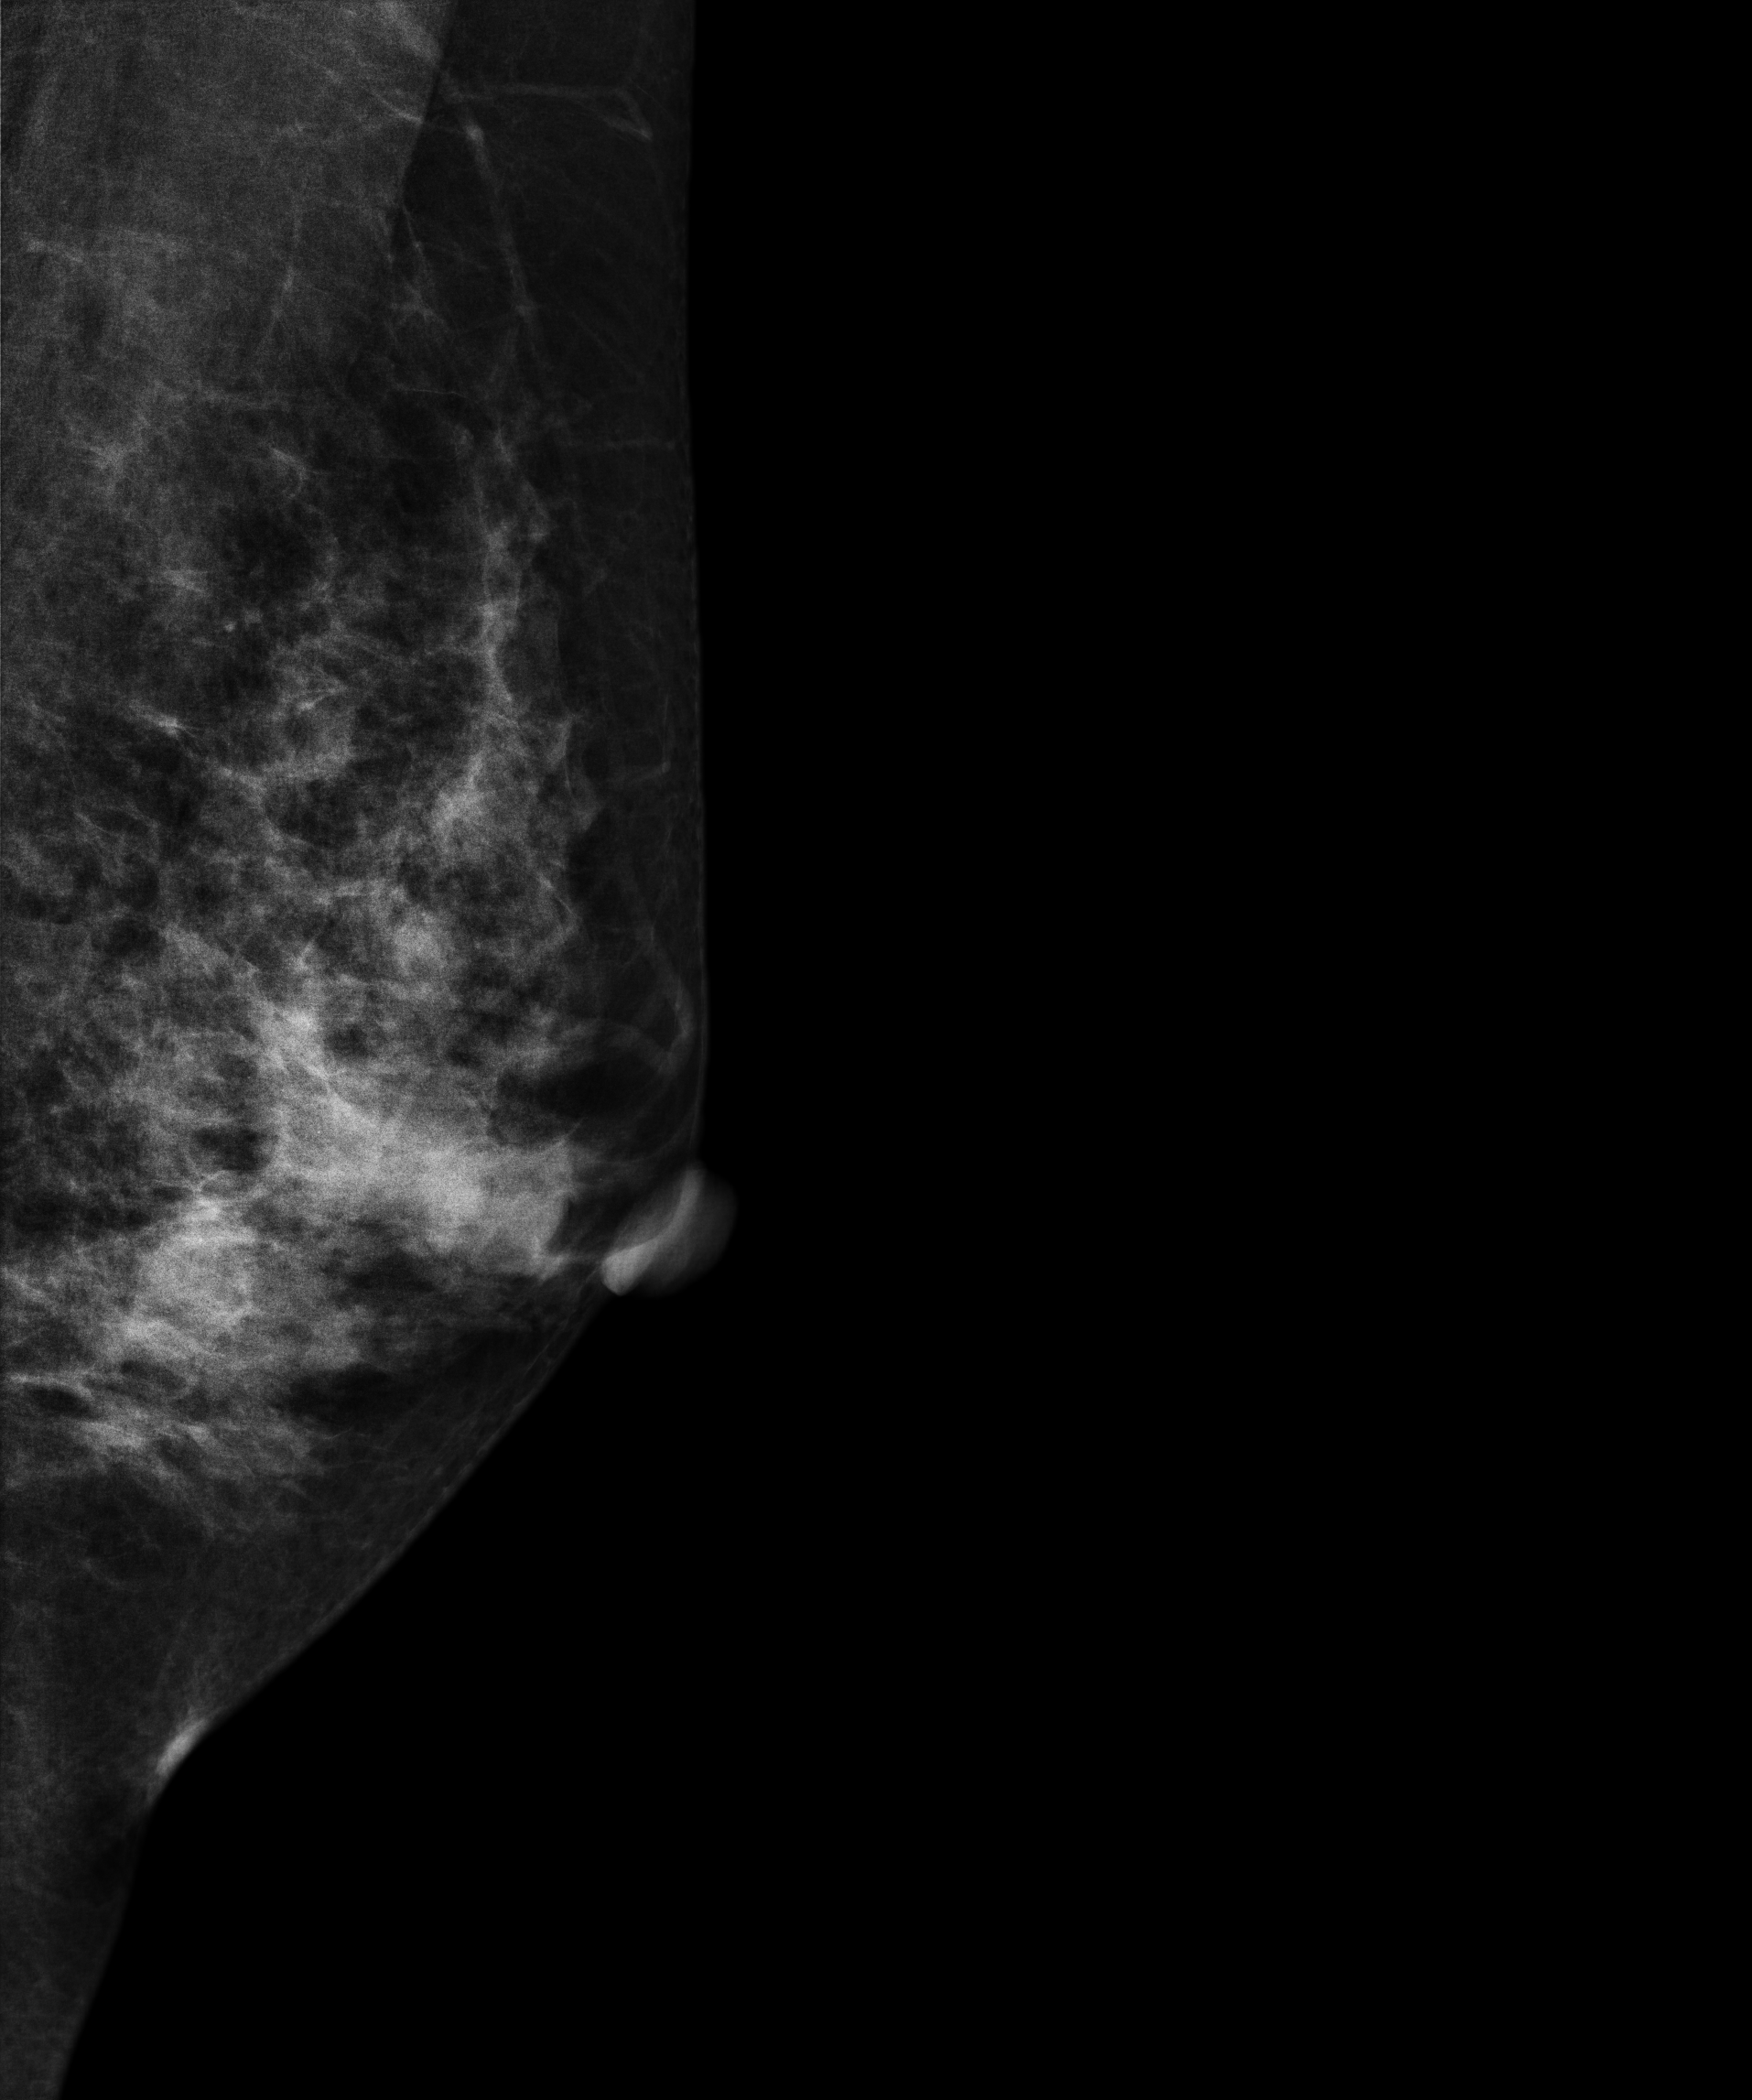
Digital mammography. Left breast, MLO projection. 43-year-old patient.
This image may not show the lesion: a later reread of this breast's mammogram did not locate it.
This breast has a mass, histologically confirmed benign.